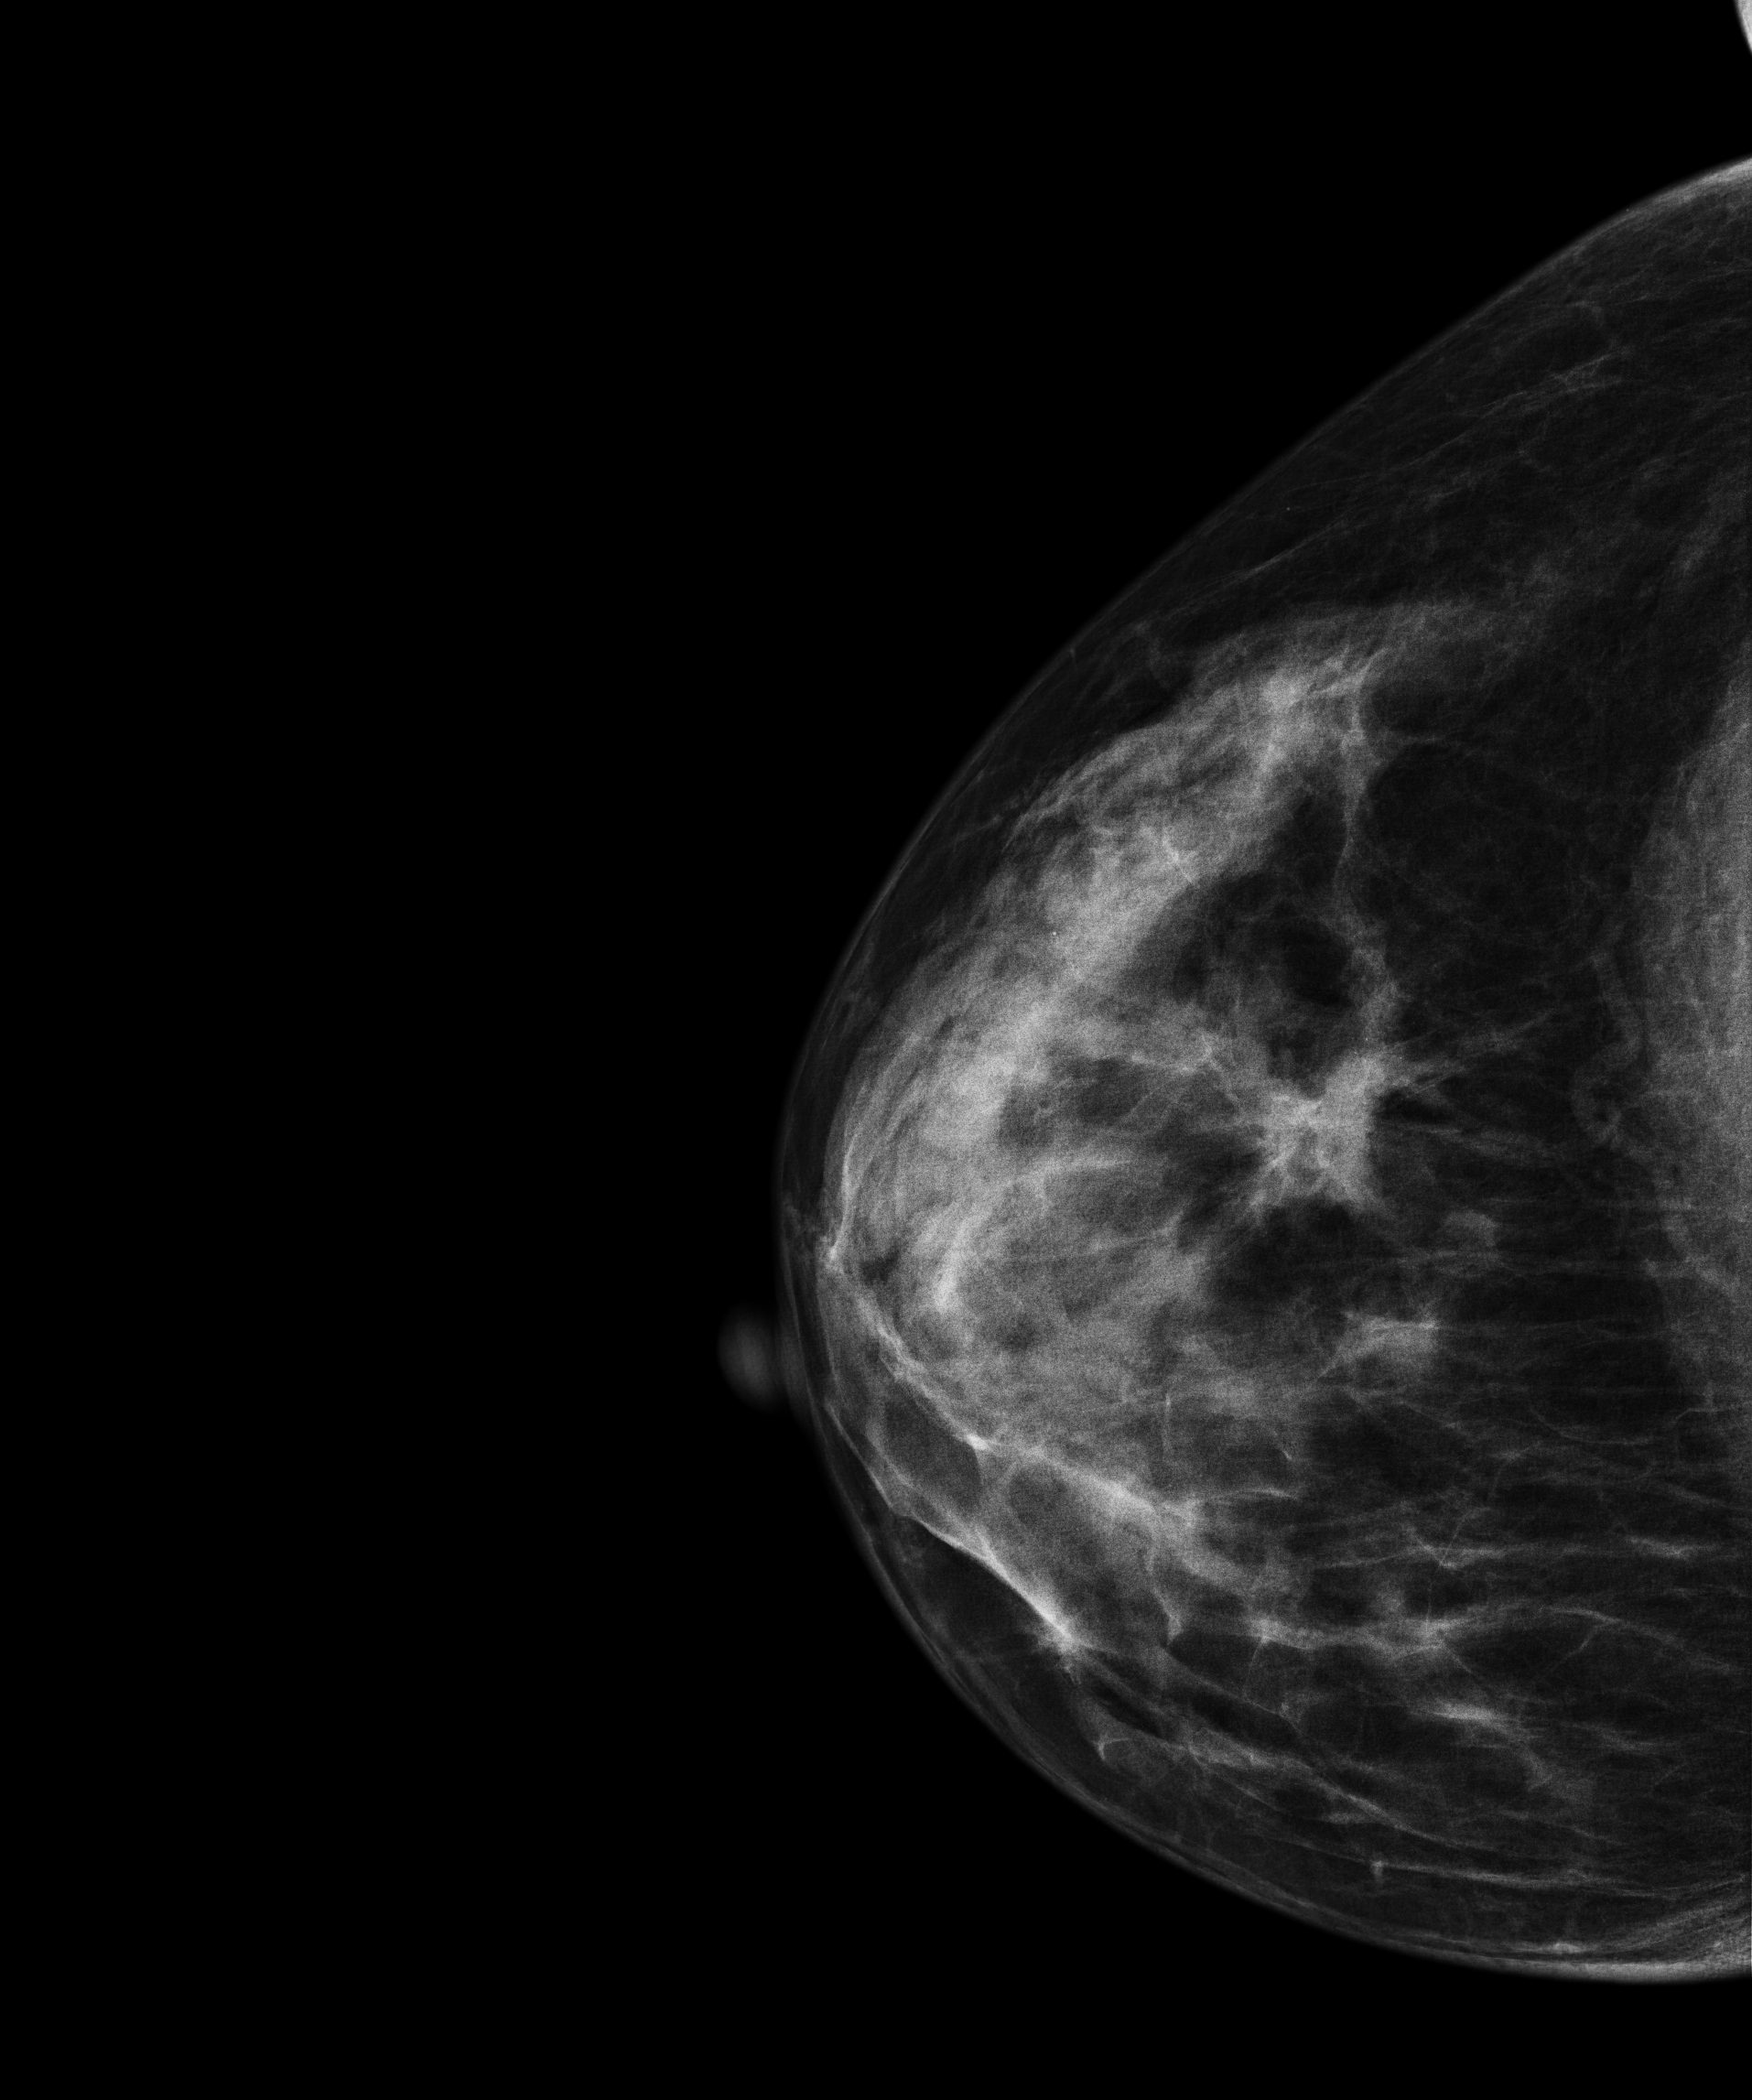
Right-breast mammogram, CC. 46 y/o patient.
This breast has a mass, pathology-confirmed malignant. Molecular subtype: luminal B.